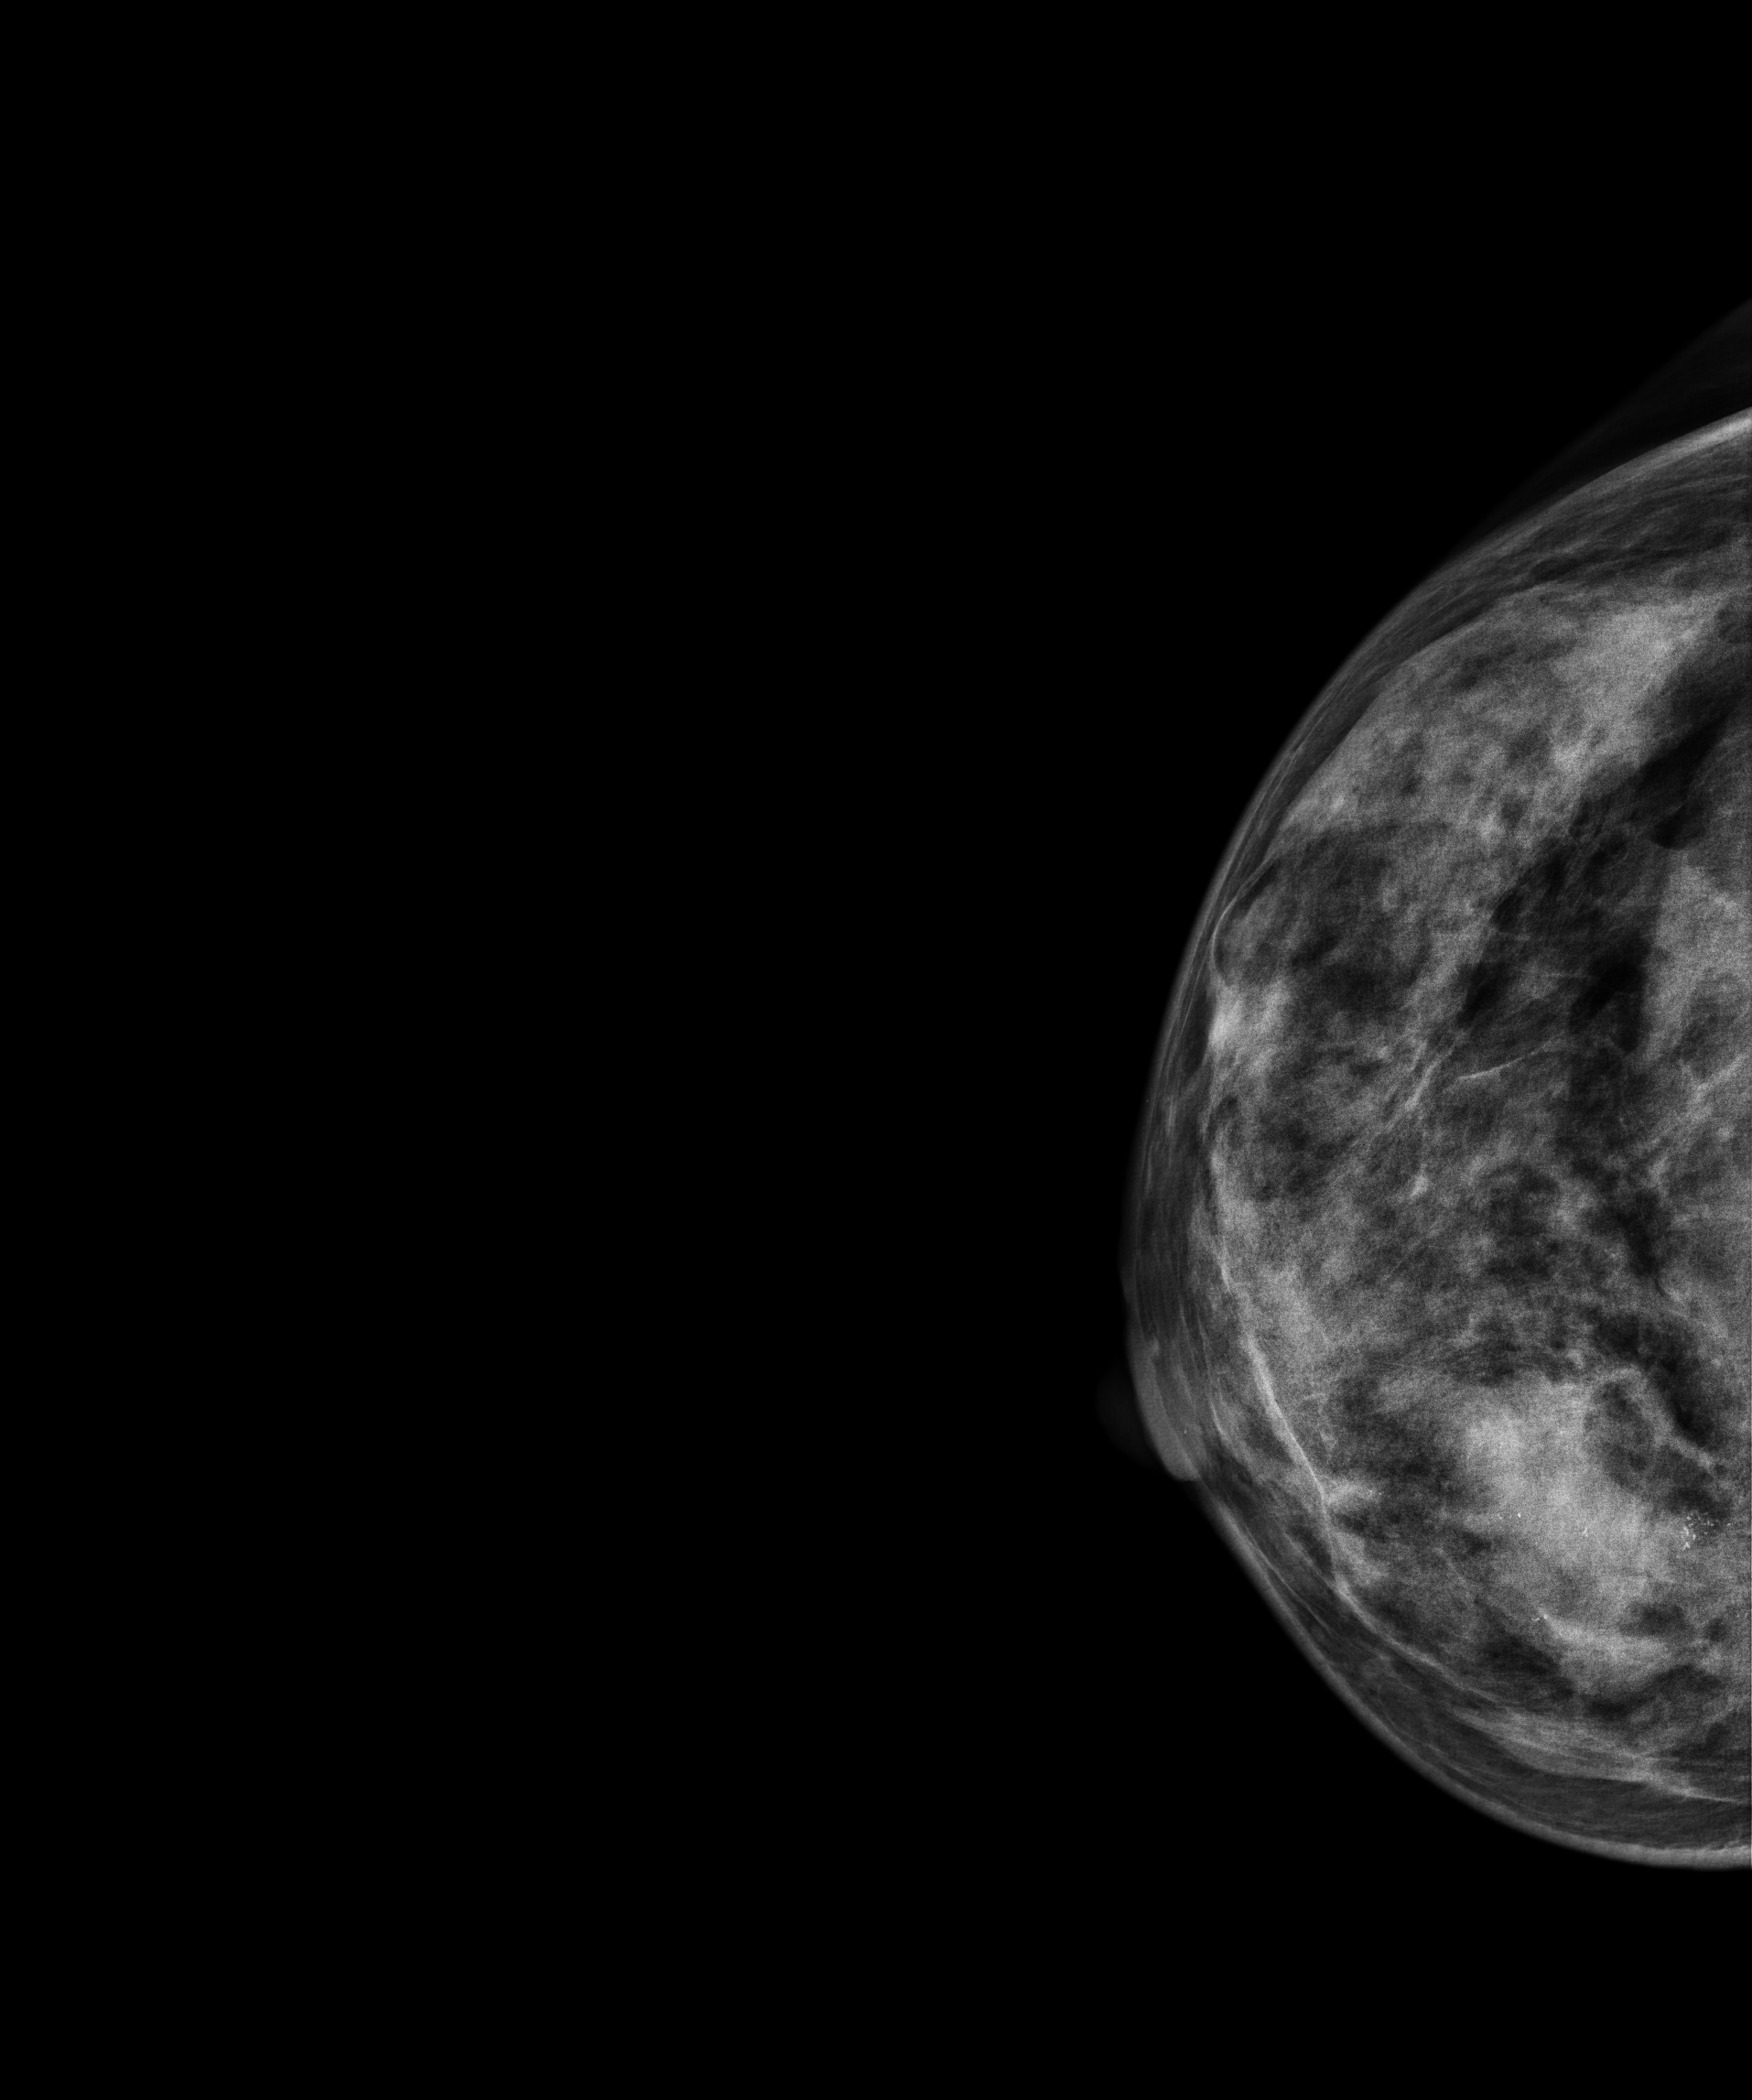
Cranio-caudal mammogram of the right breast. 53 y/o patient.
This breast has a mass and calcifications, biopsy-proven malignant. Molecular subtype: HER2-enriched.